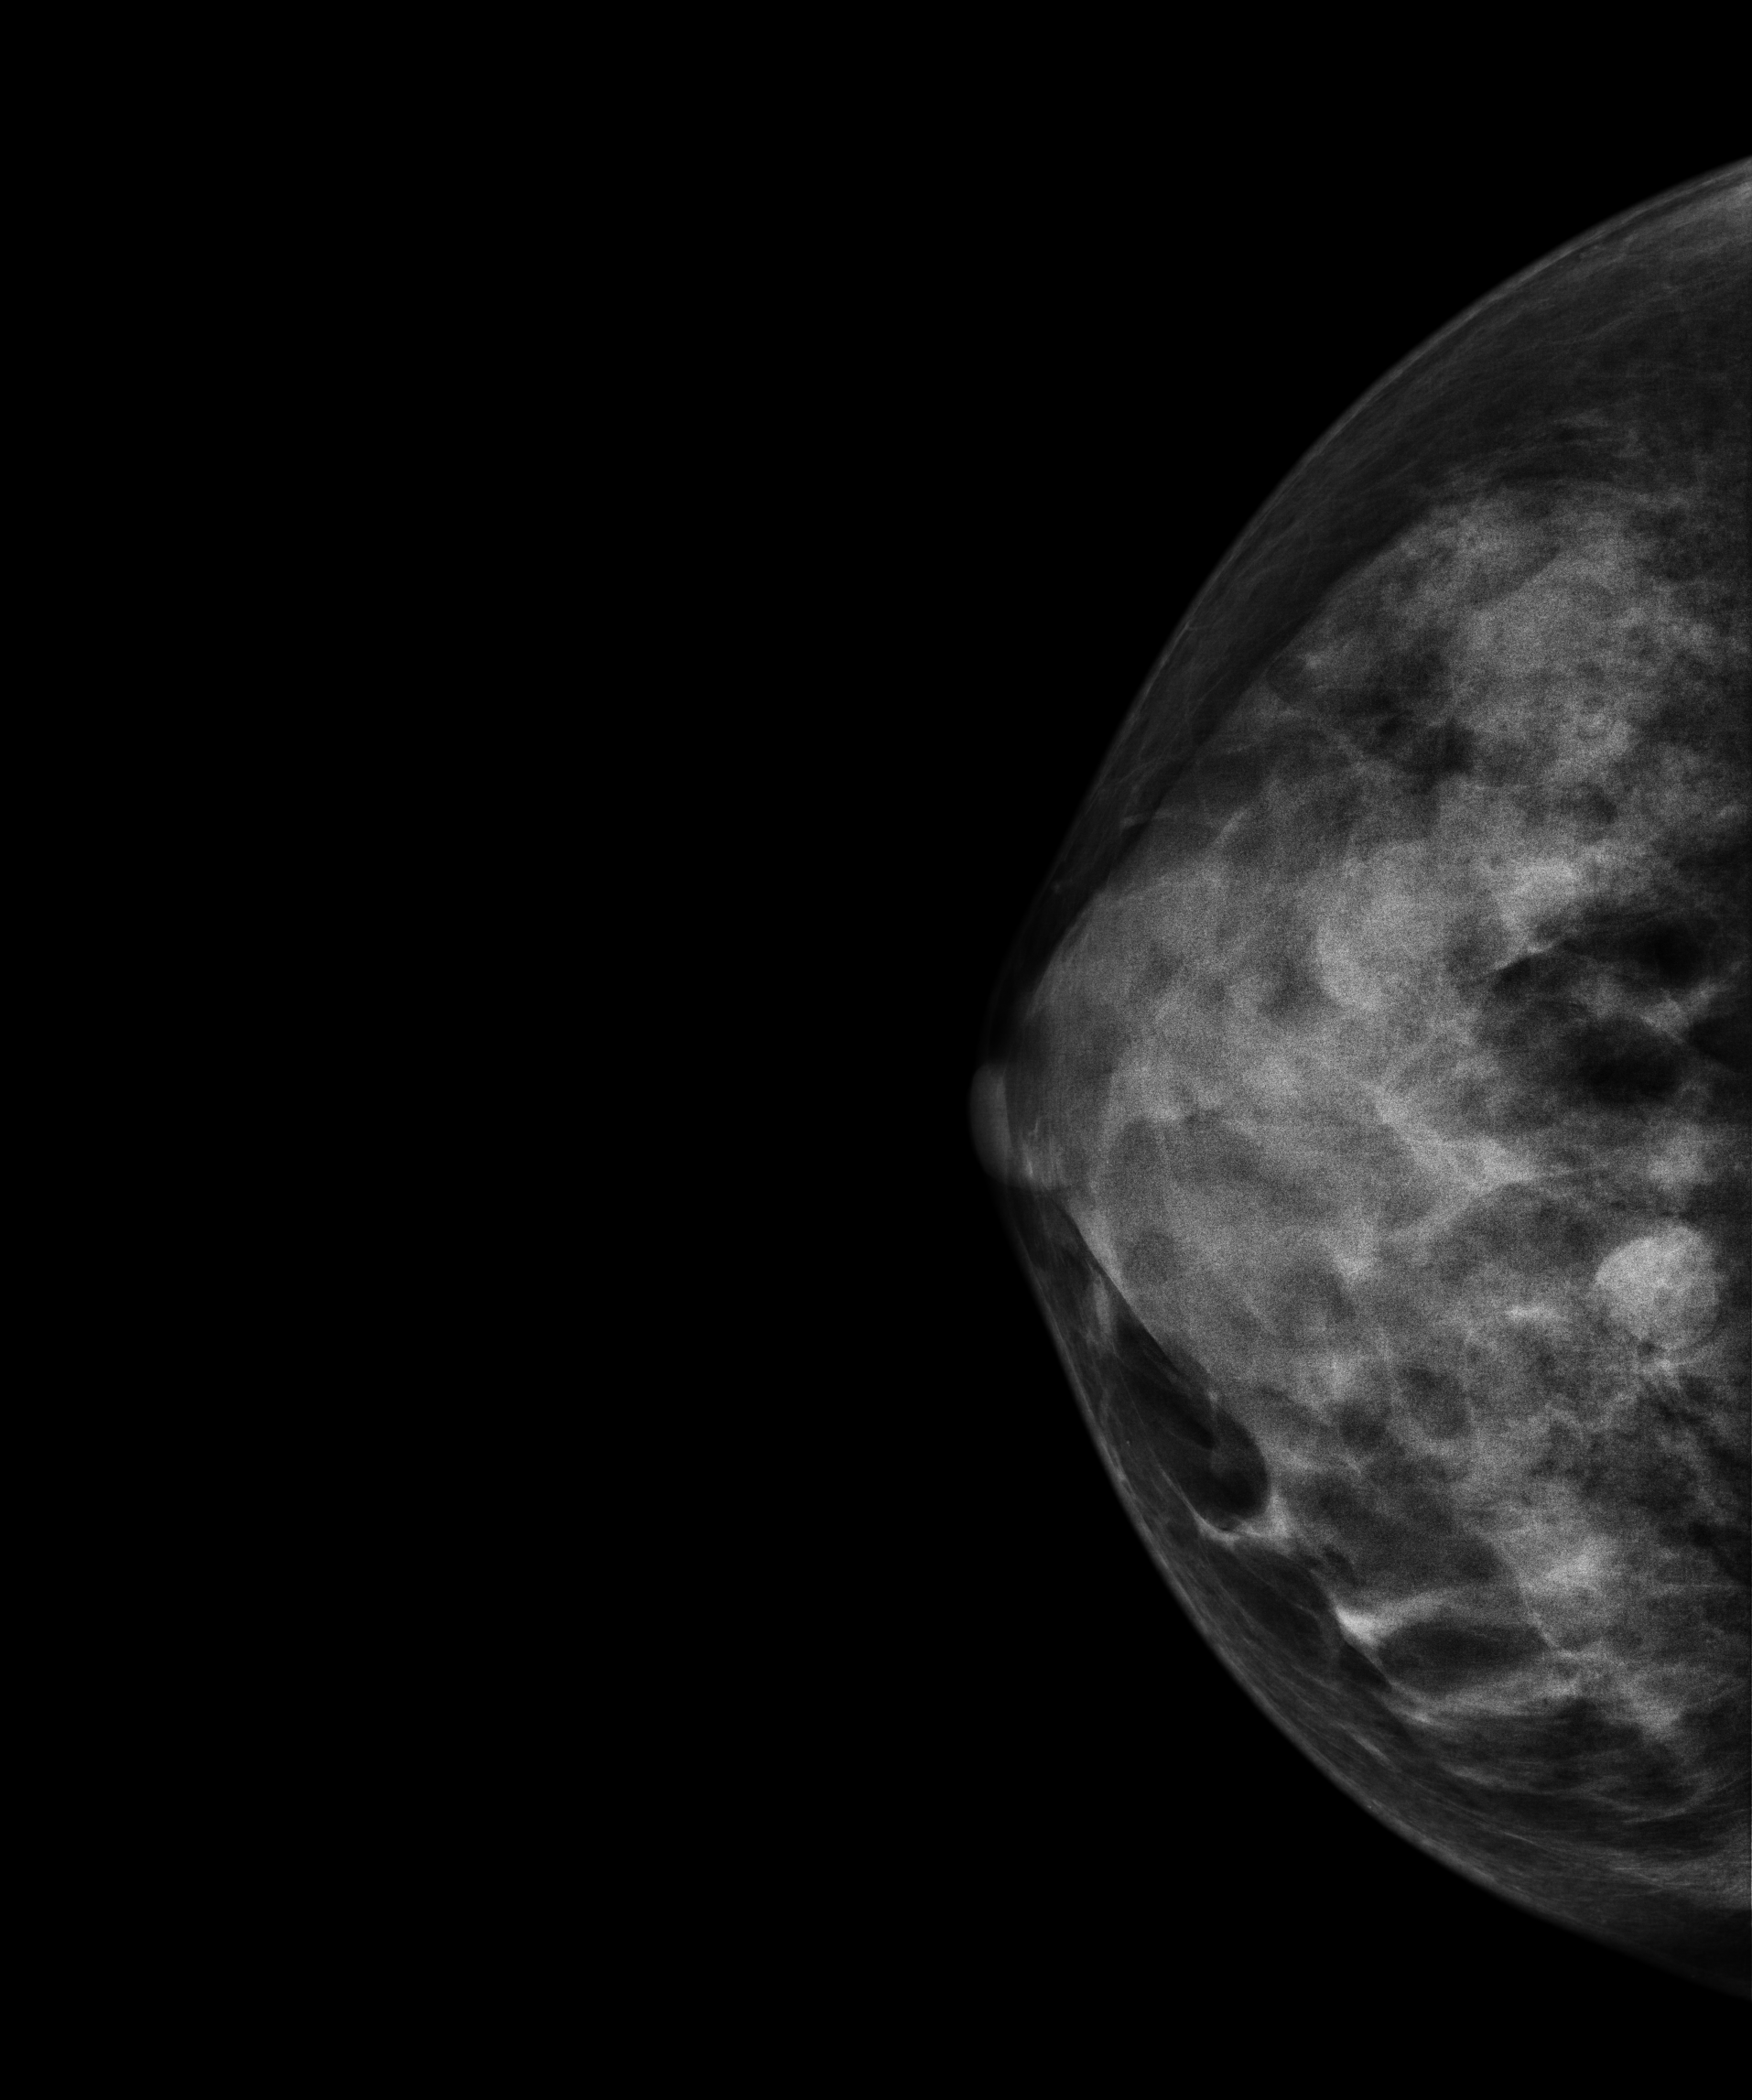
Mammogram — right CC. 32 y/o patient.
This breast has a mass, biopsy-proven benign.